Mammogram — left MLO. 39 y/o patient.
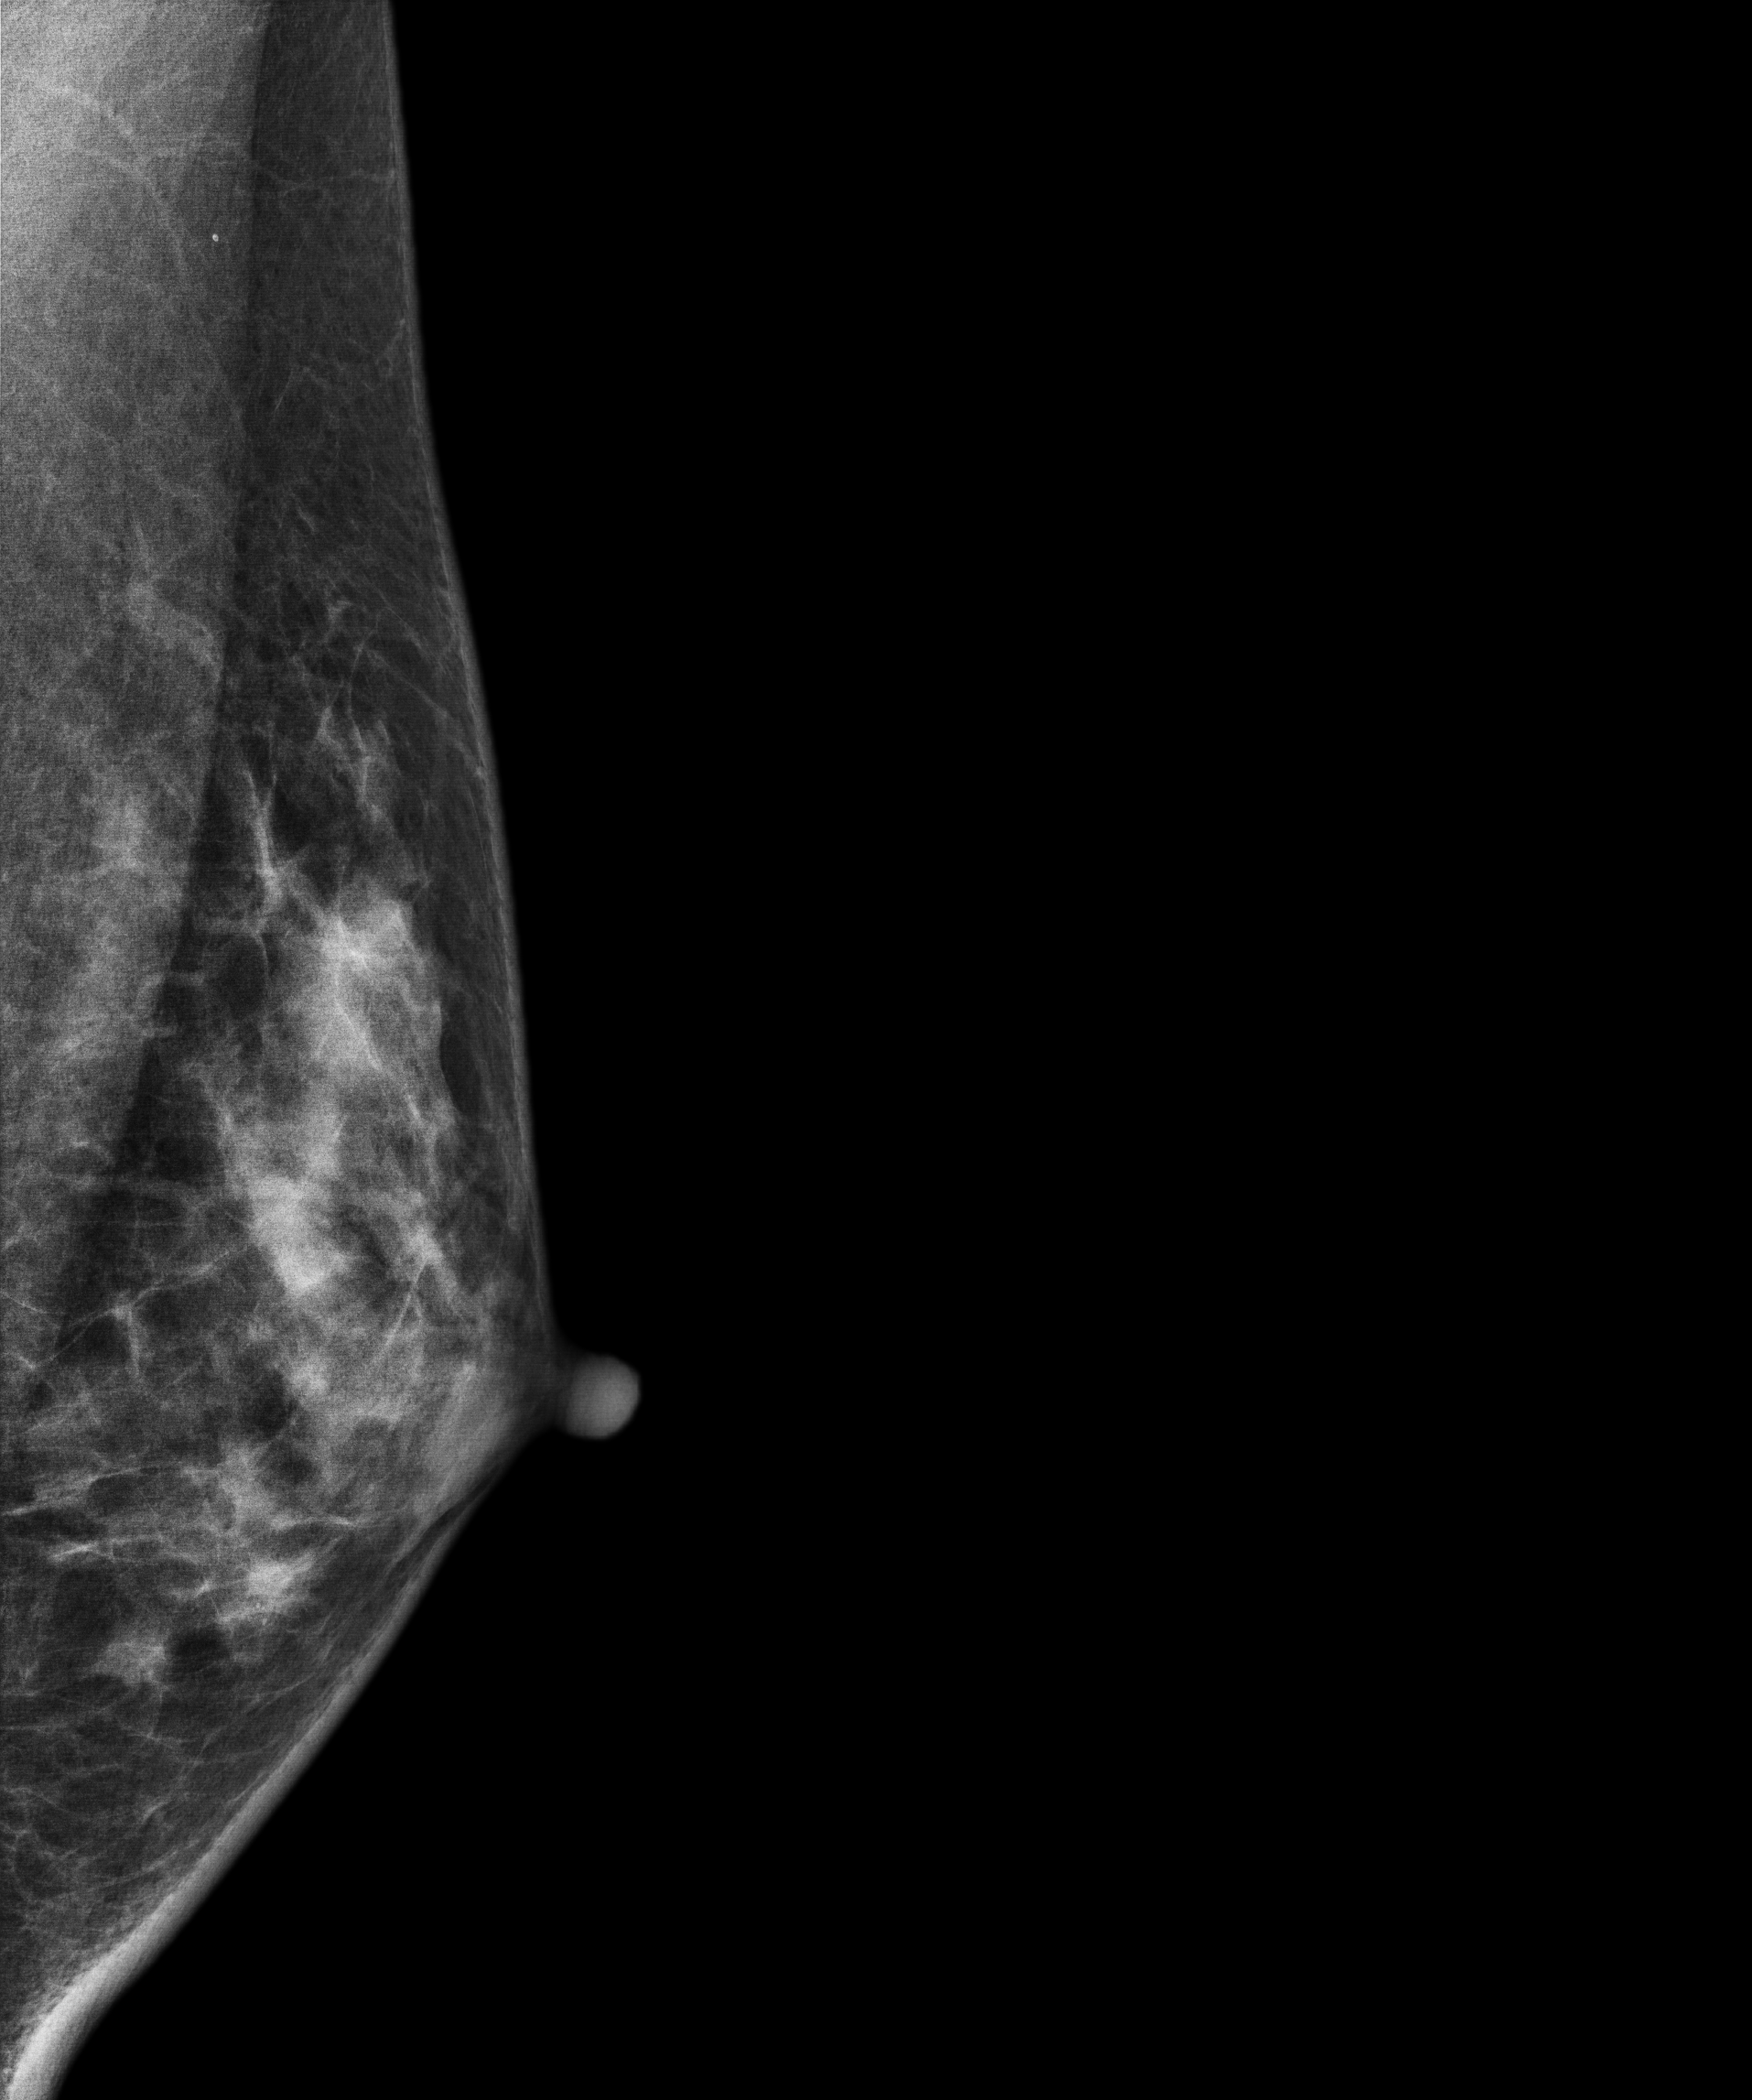
This breast has a mass, biopsy-proven benign.